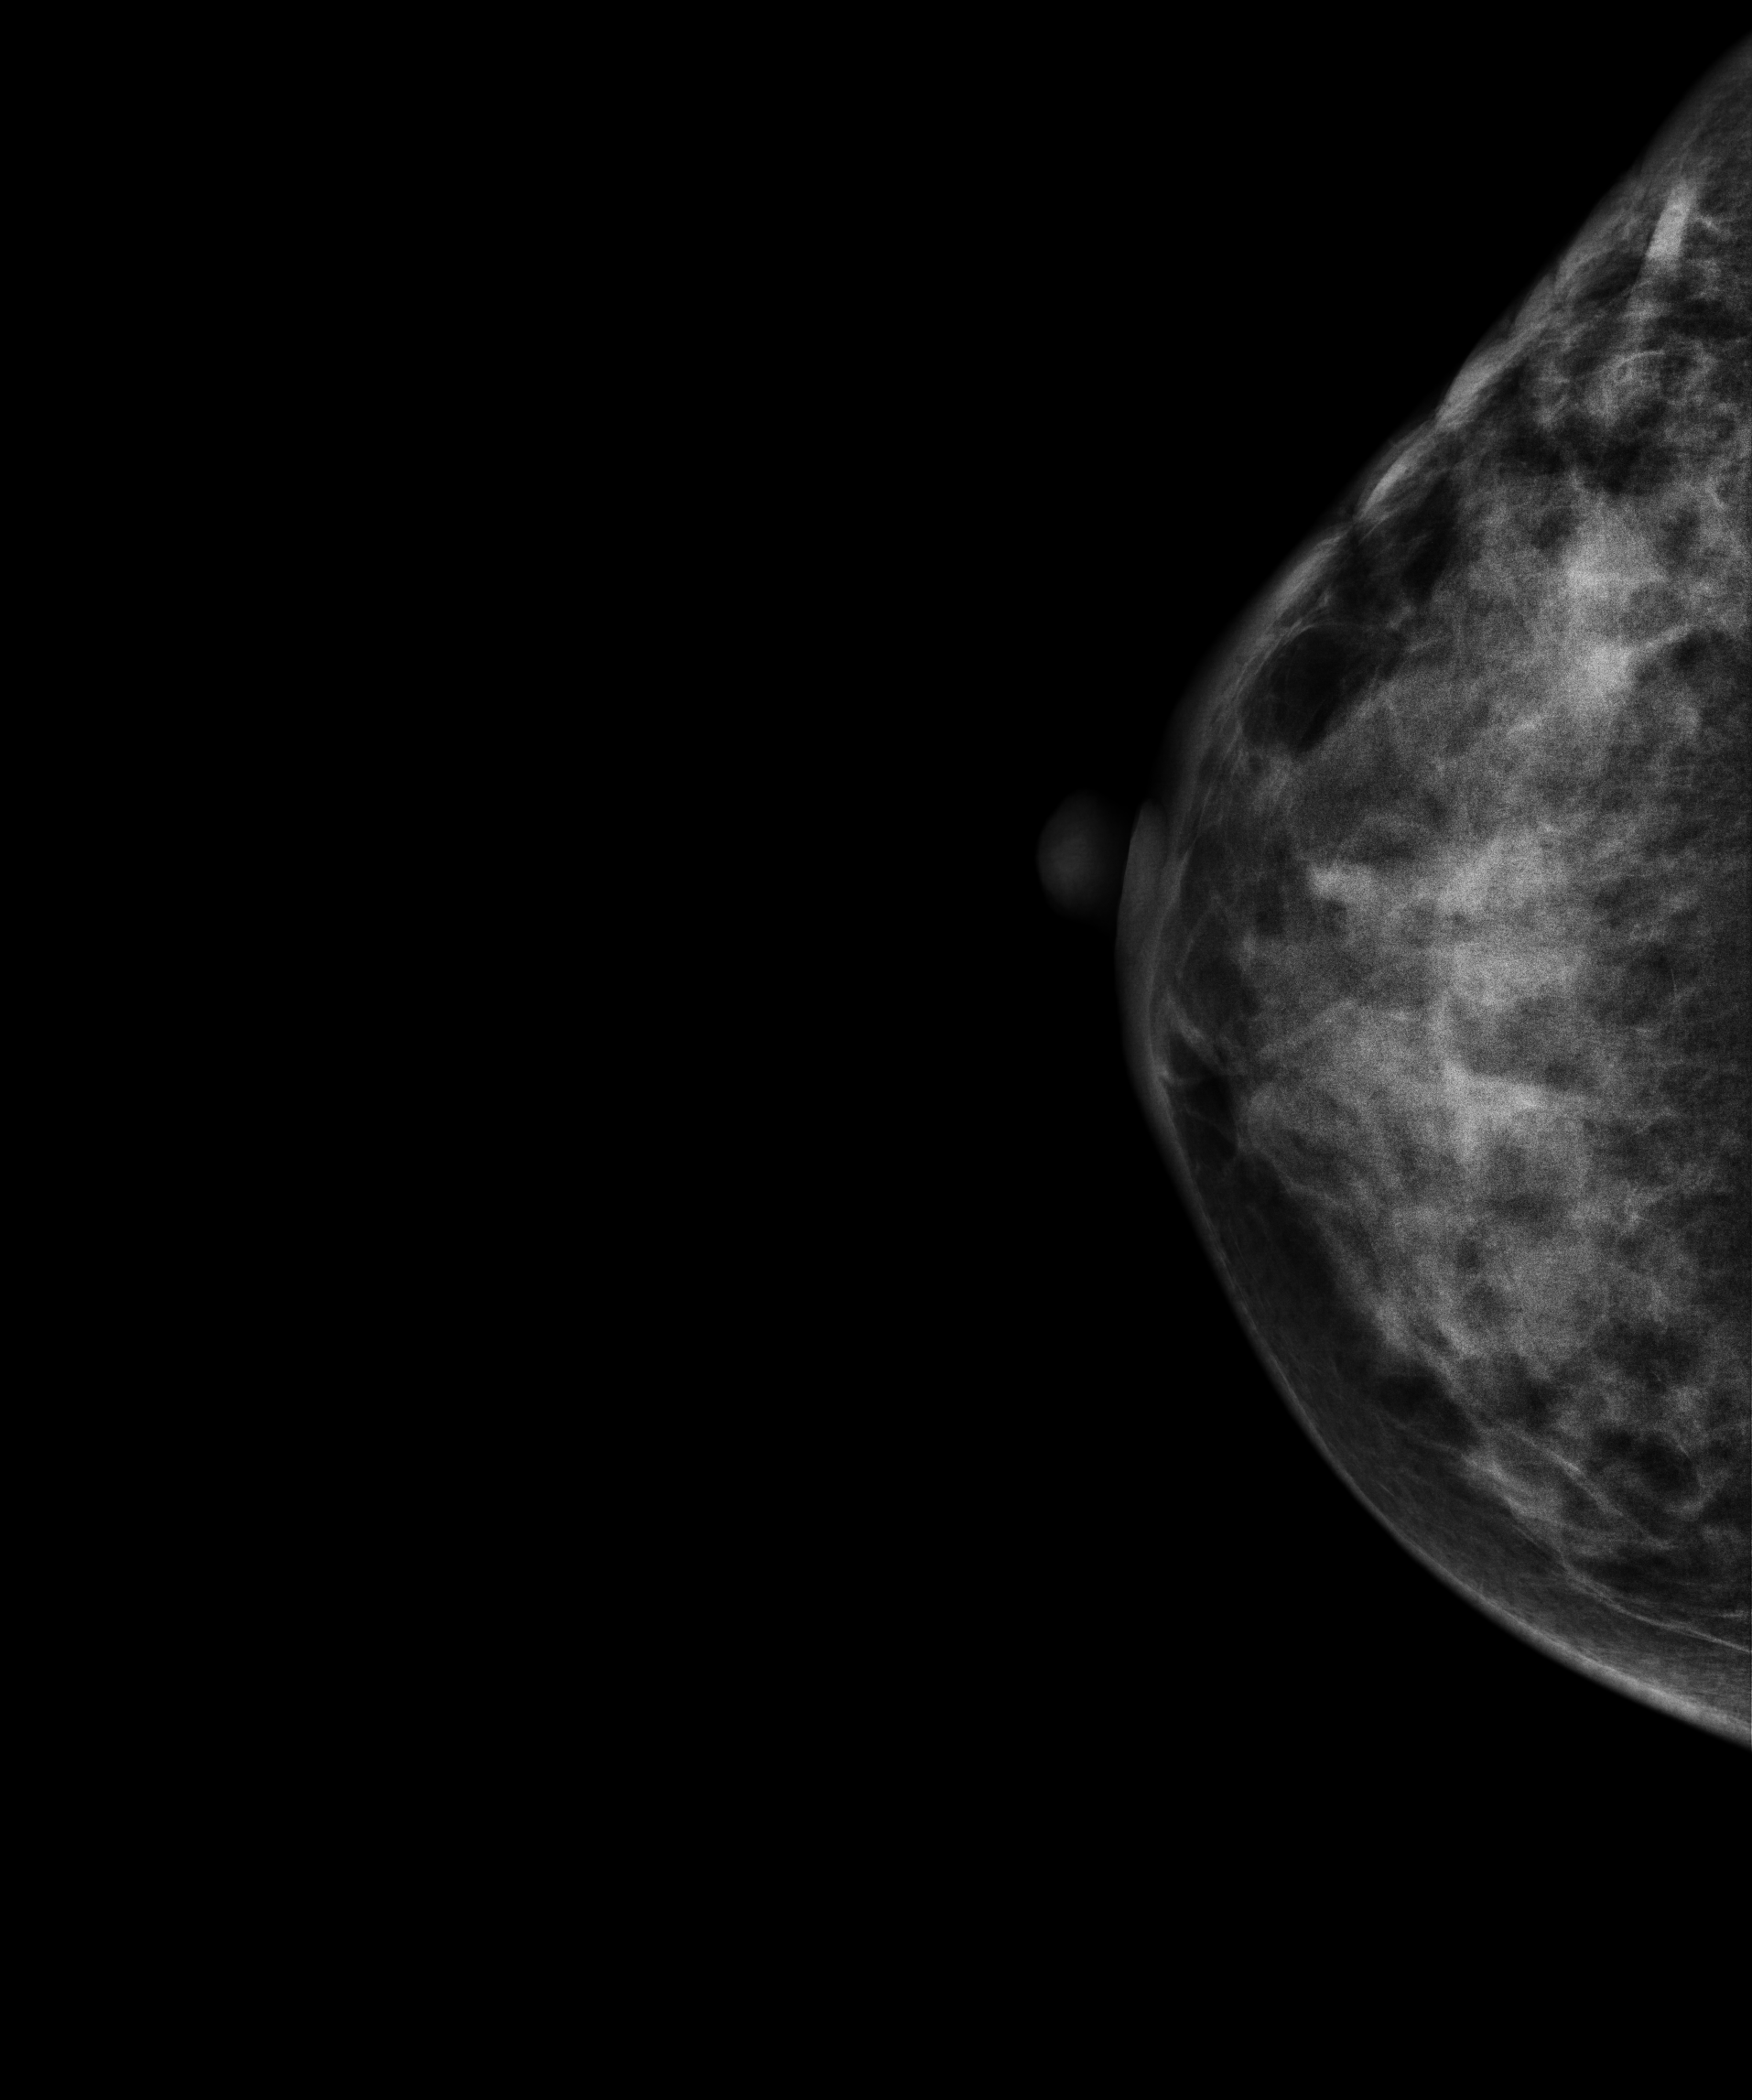
Mammogram, right breast, CC view. 51 y/o patient.
This breast has a mass, biopsy-confirmed malignant. Molecular subtype: luminal B.